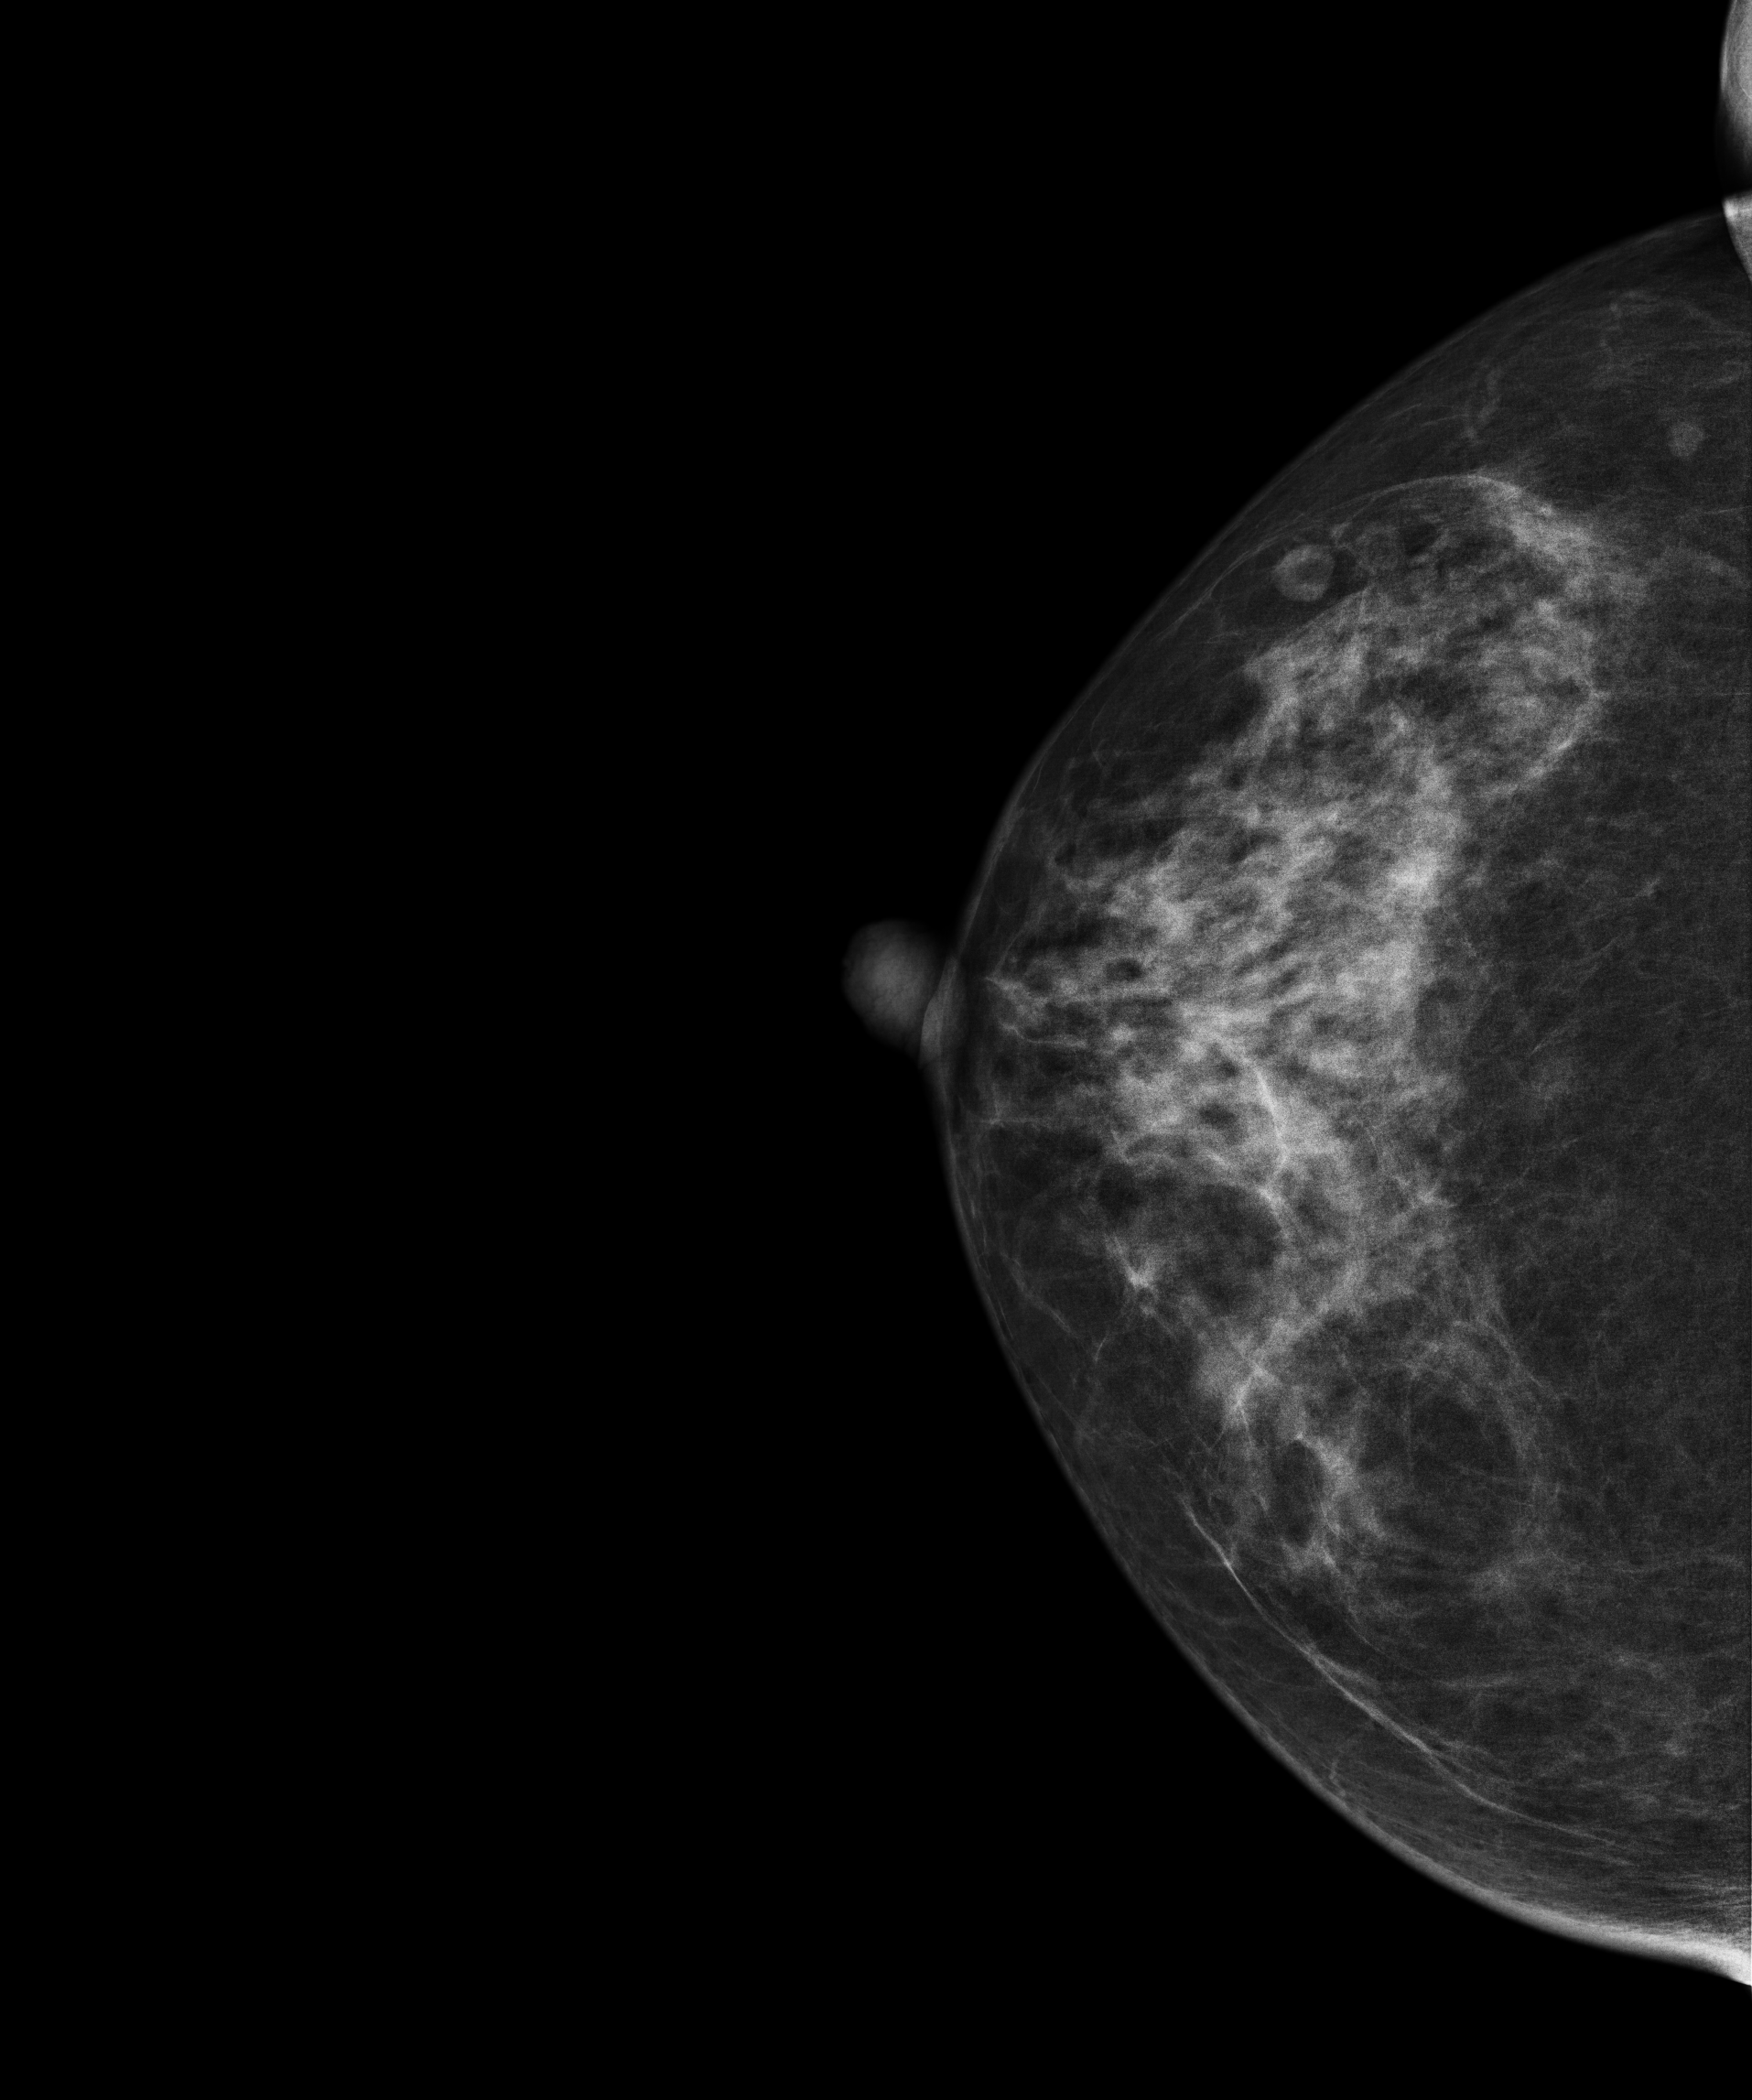
Digital mammography. Right breast, CC projection. 61 y/o patient.
Contralateral breast — no documented abnormality on this side.